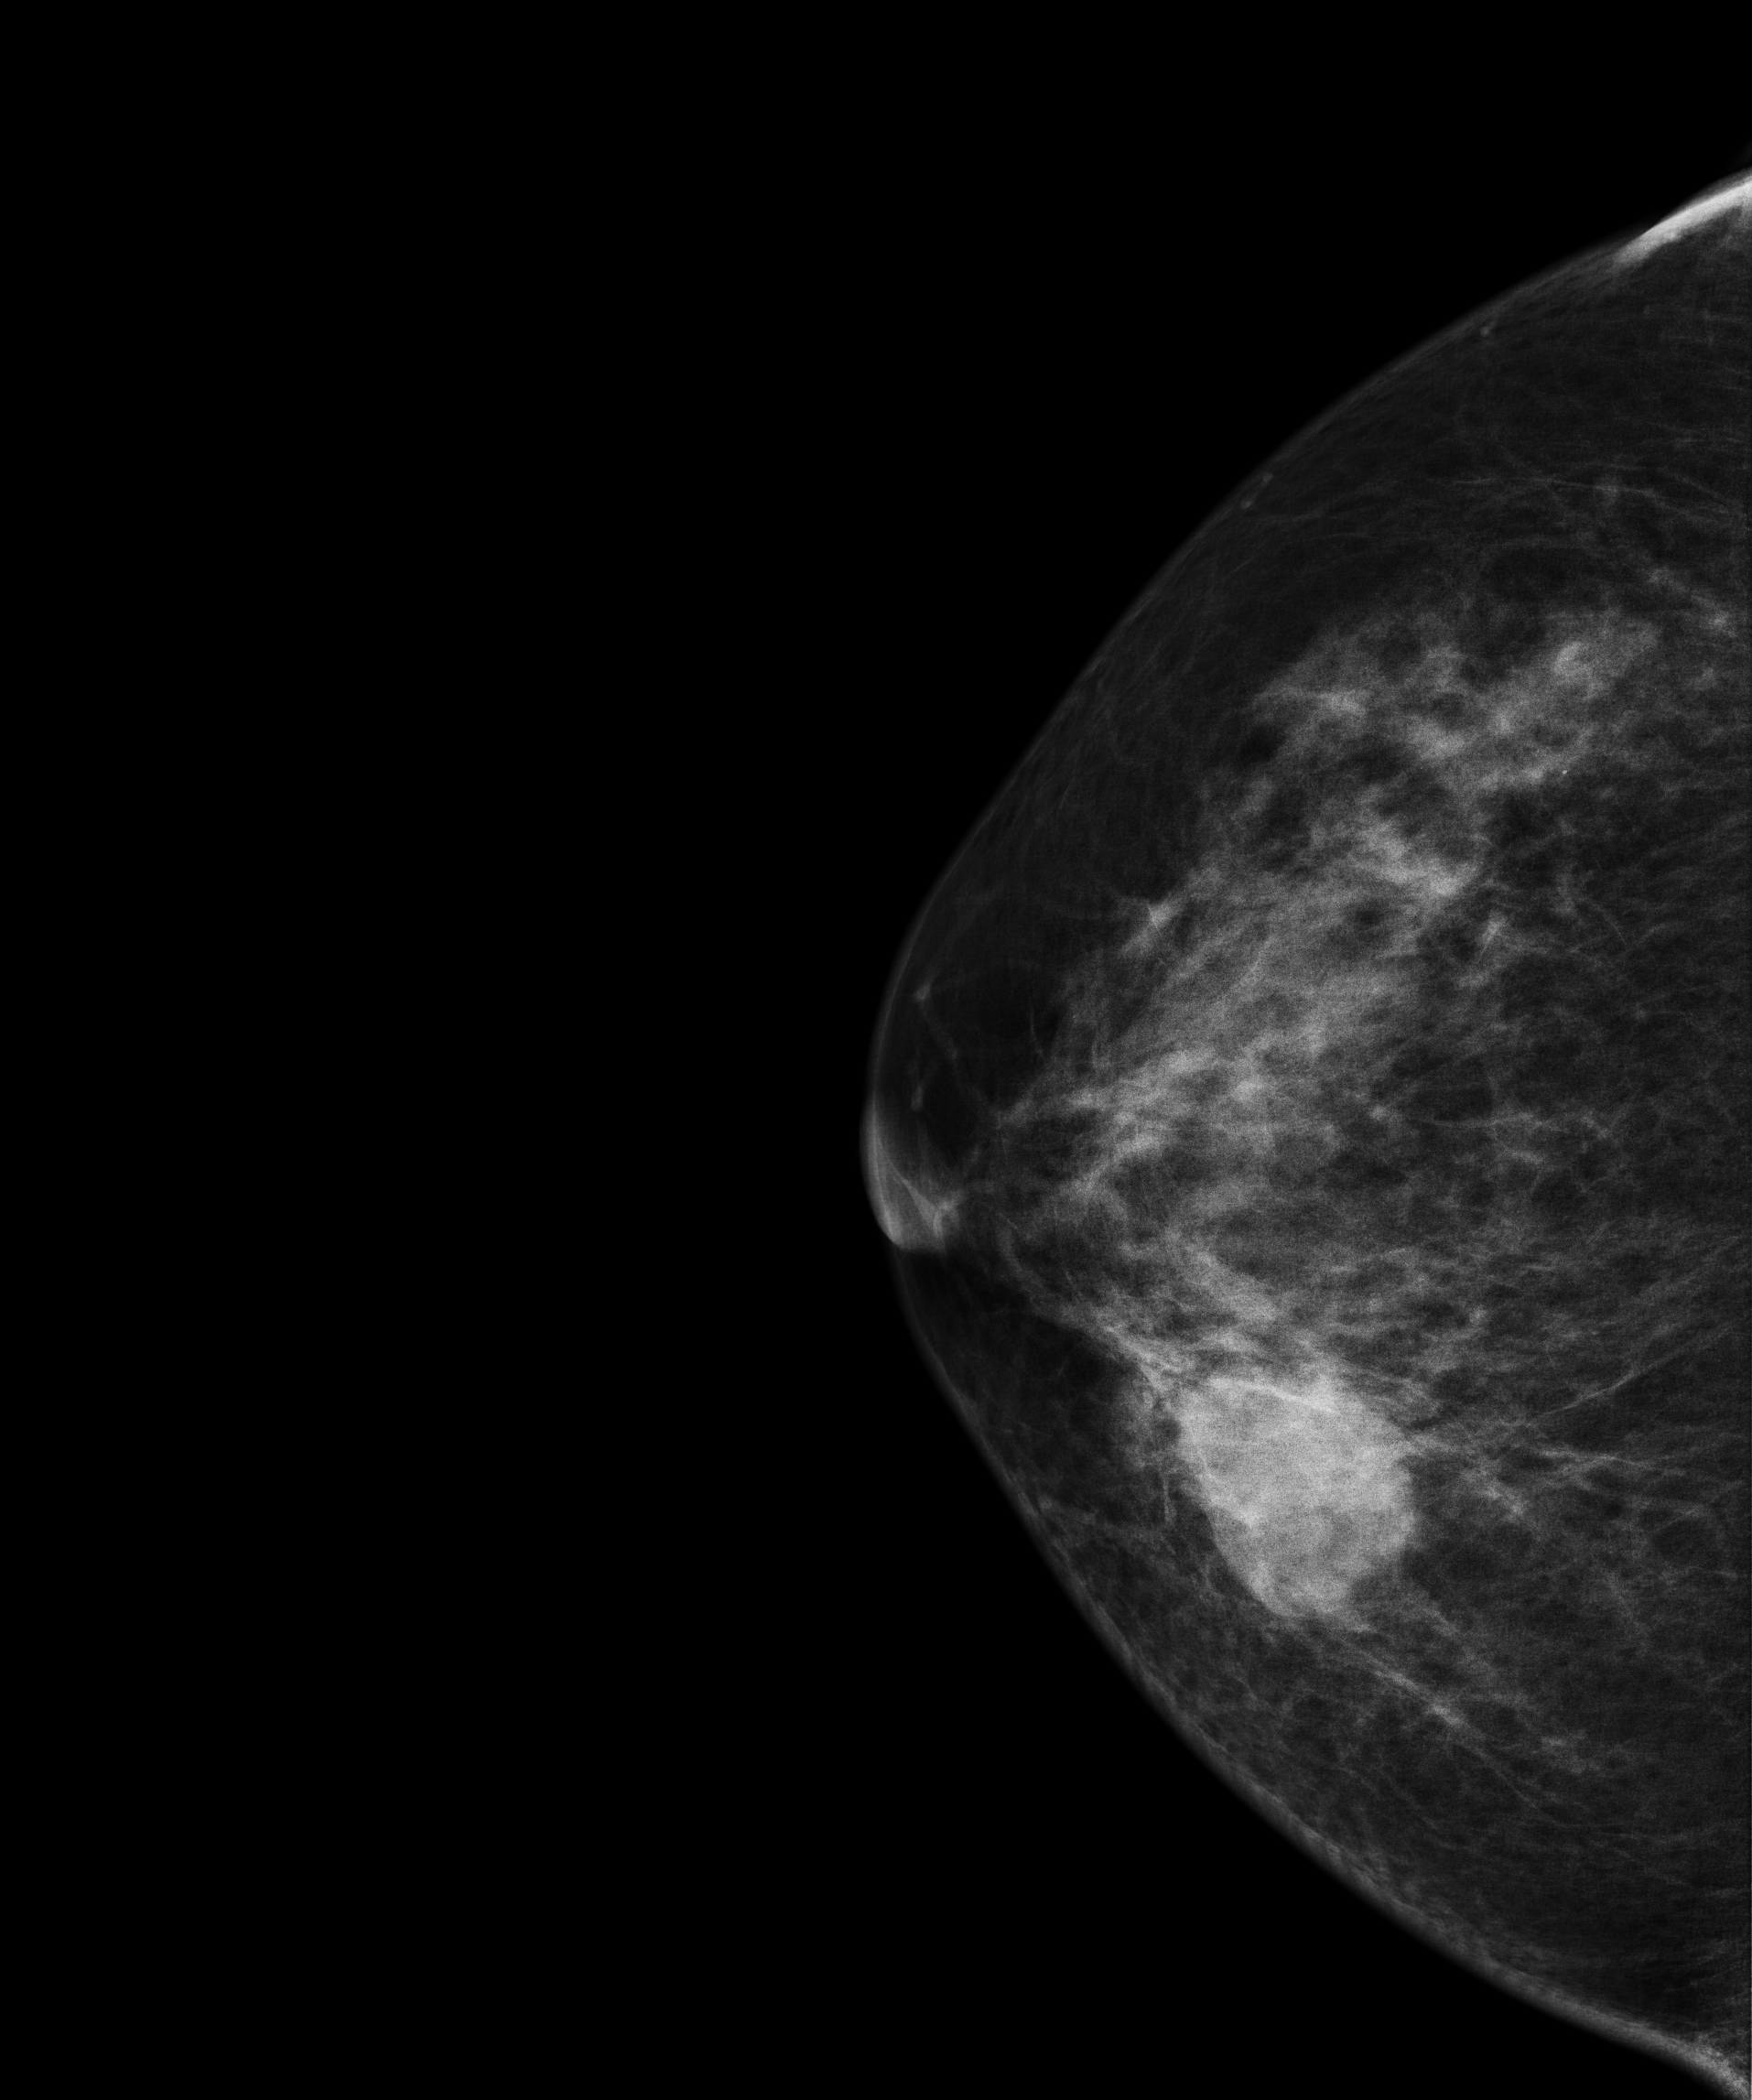
Digital mammography. Right breast, CC projection. 61 y/o patient.
This breast has a mass, pathology-confirmed malignant.